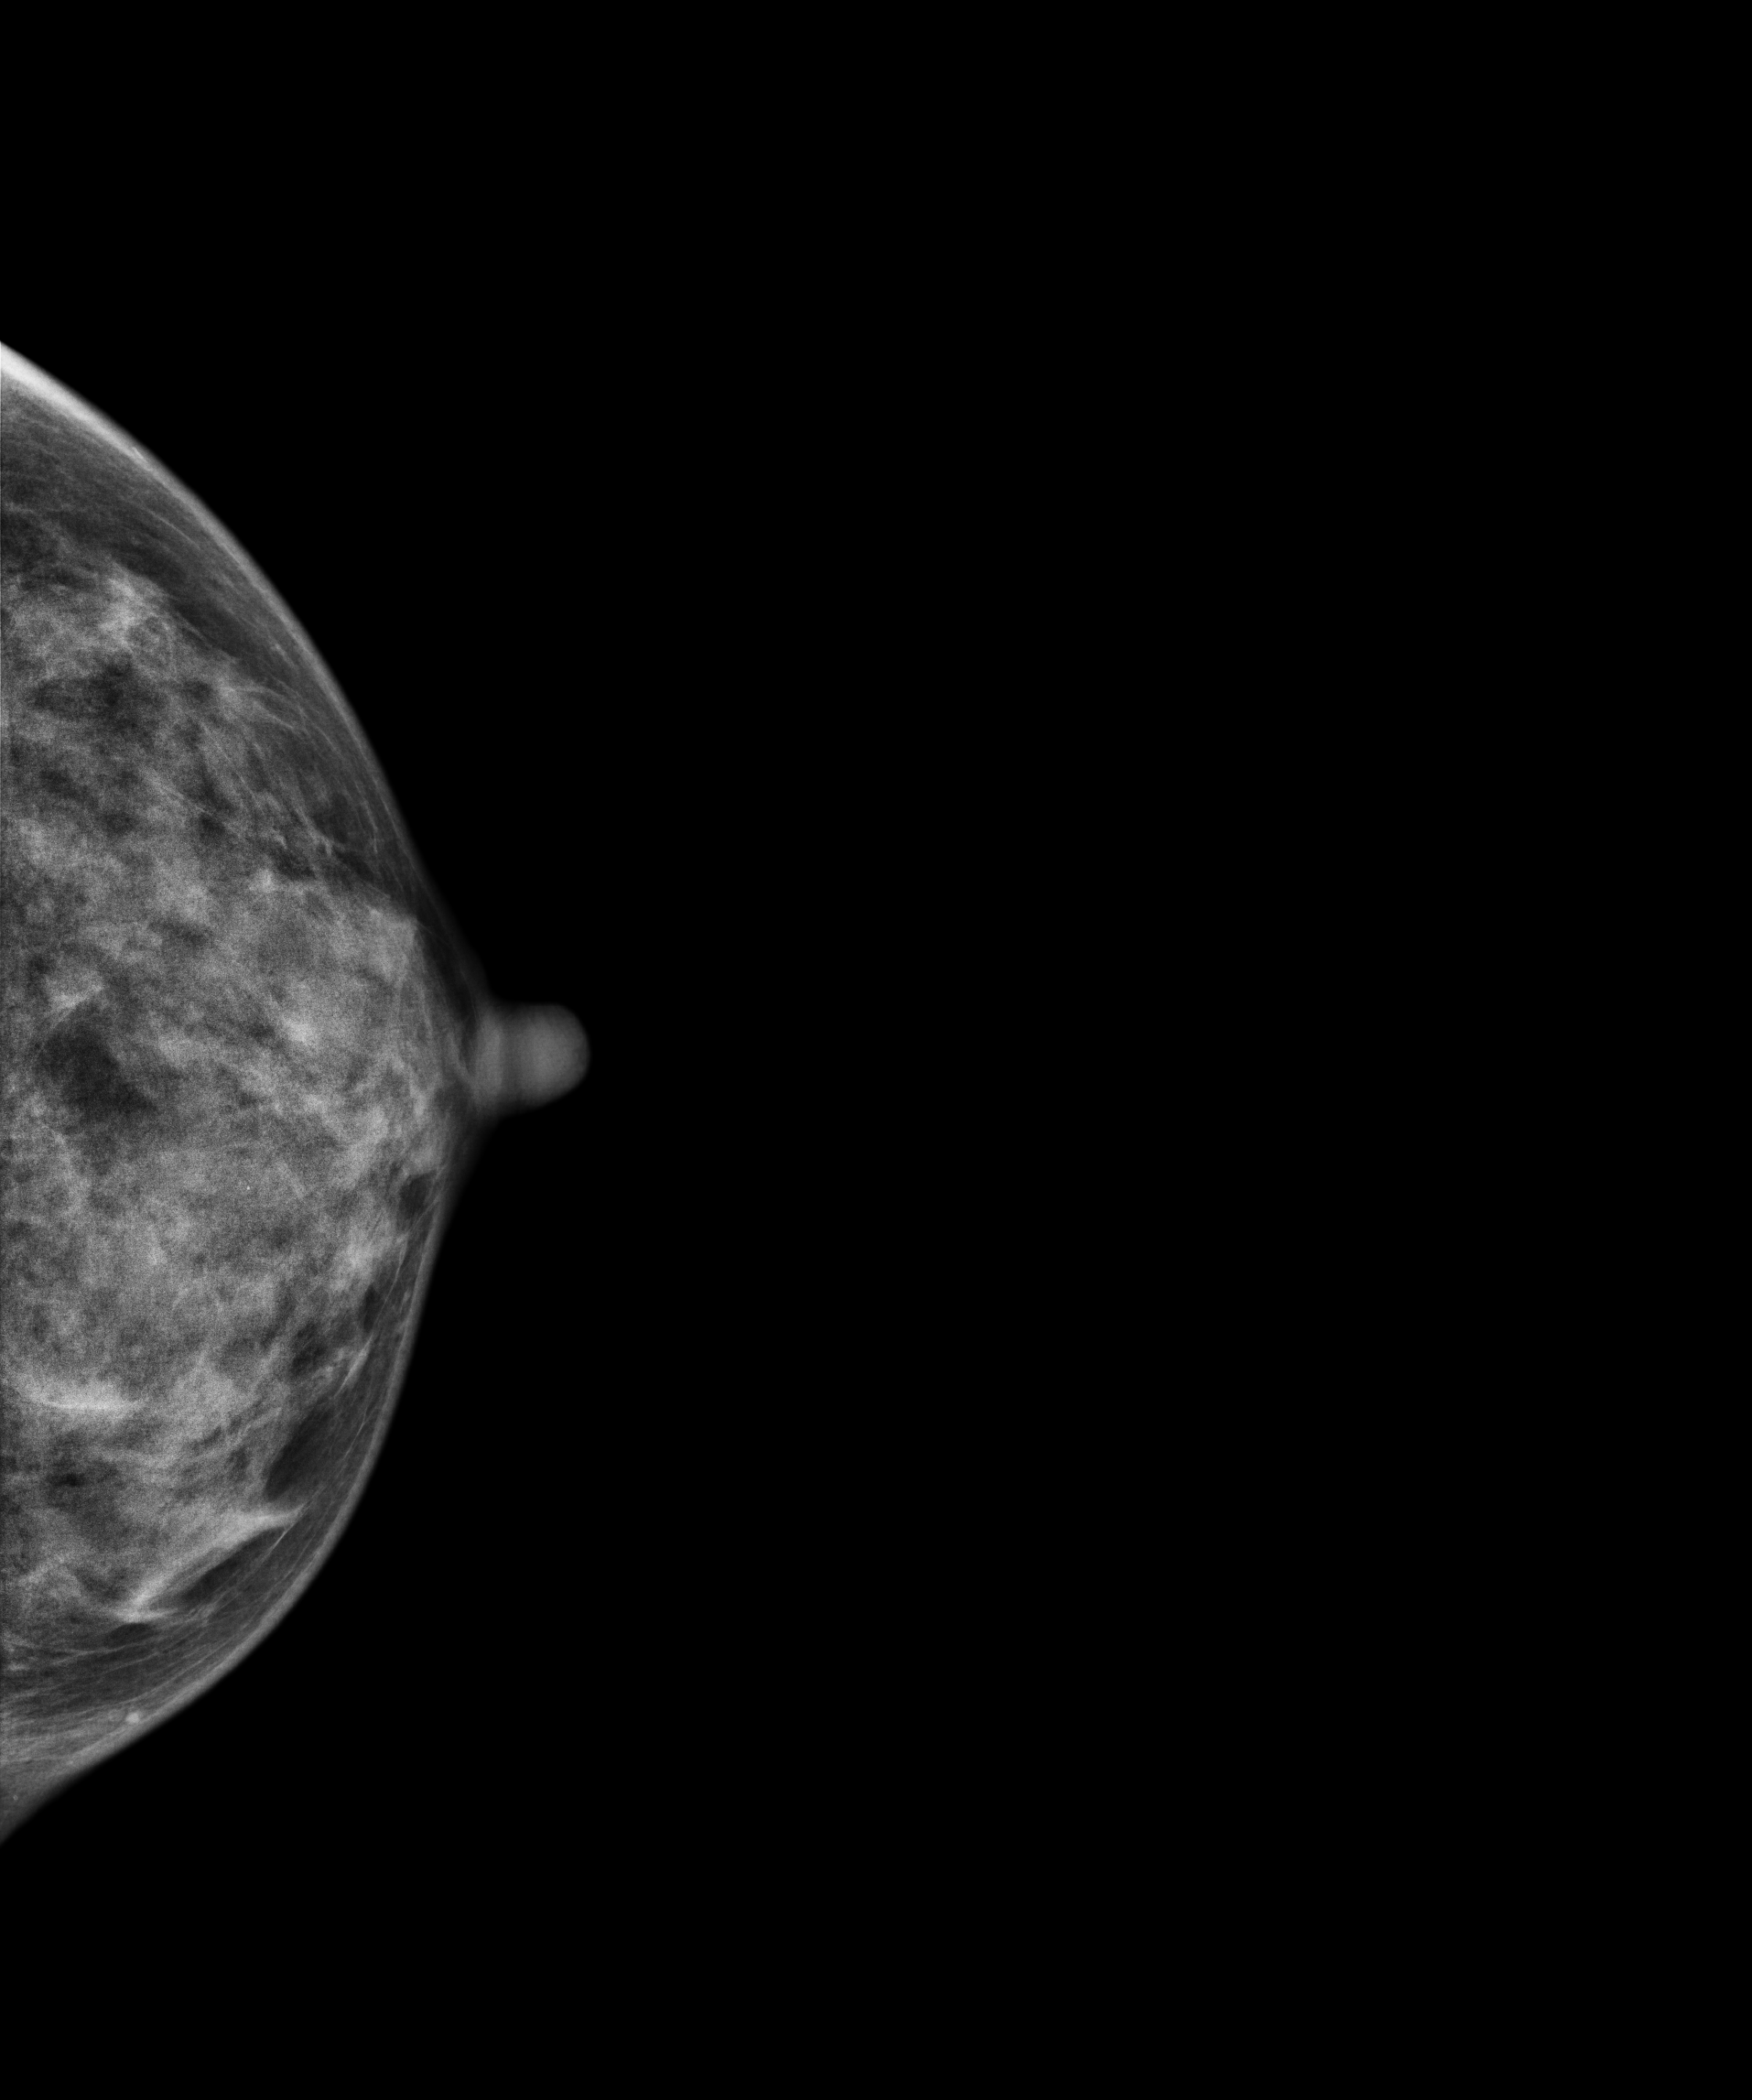
Mammogram, left breast, CC view. Patient age 45.
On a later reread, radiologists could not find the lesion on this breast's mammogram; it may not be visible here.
This breast has a mass, biopsy-proven malignant.